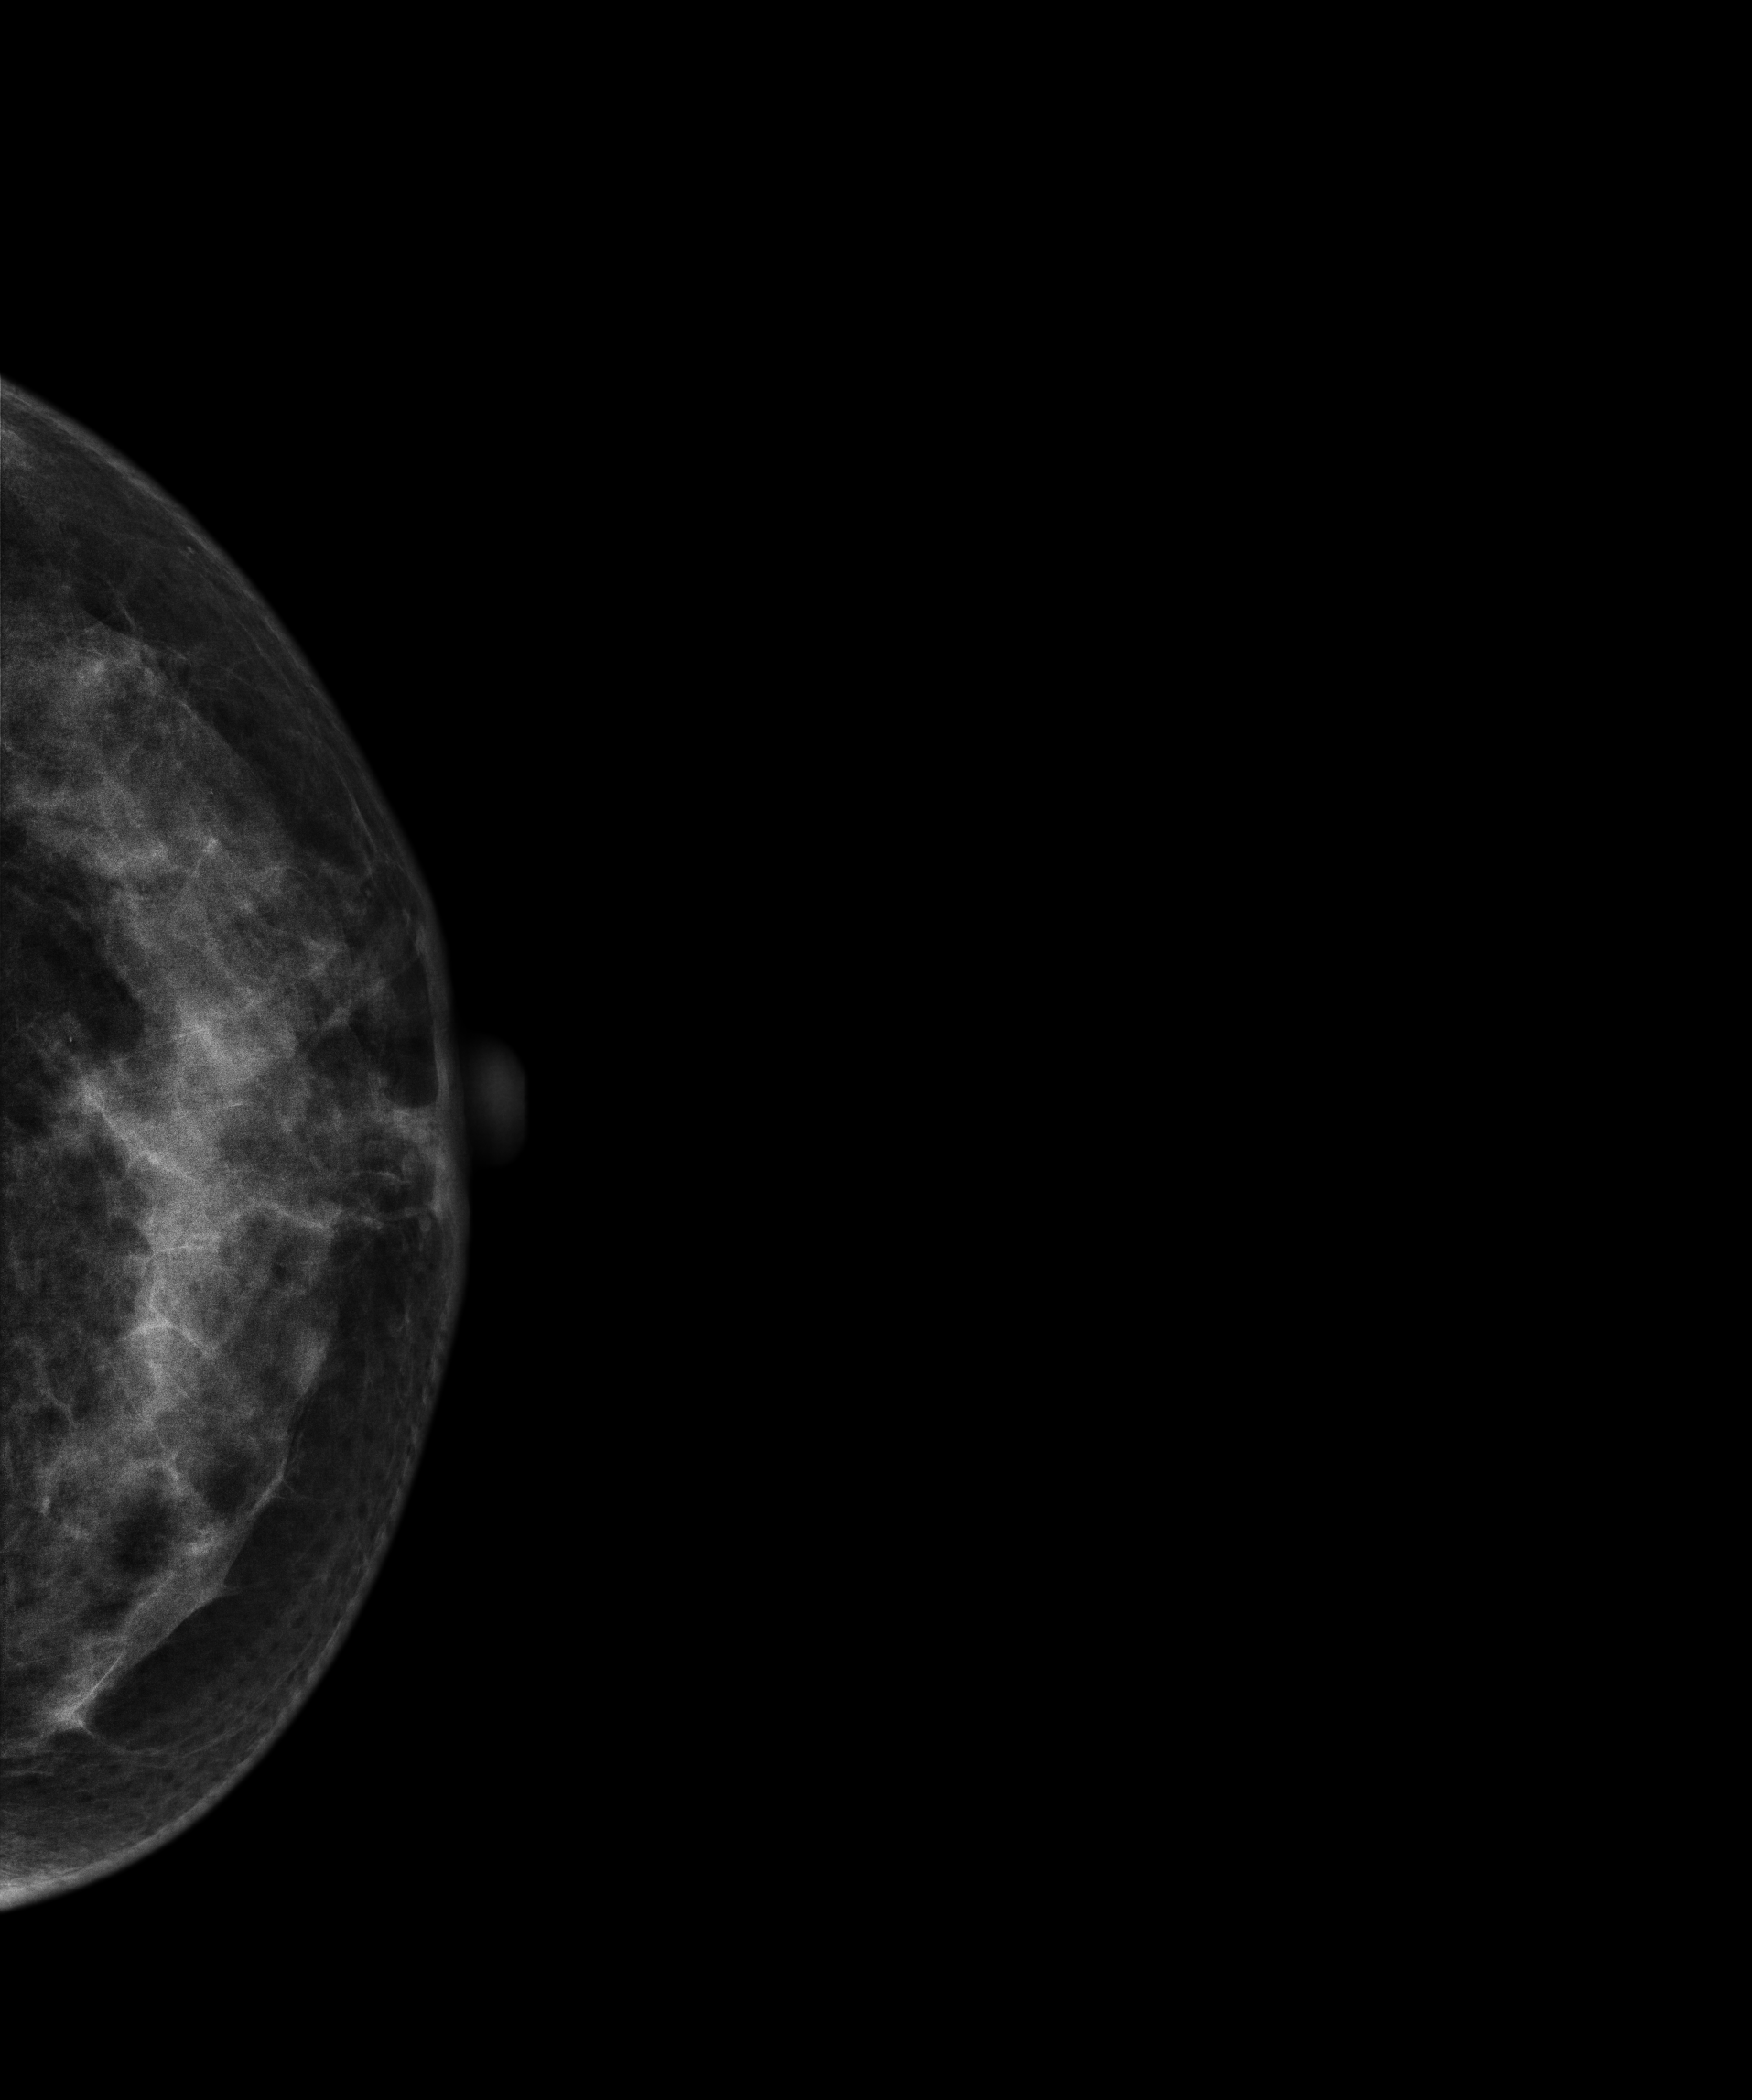
Left-breast mammogram, cranio-caudal. Patient age 37.
Contralateral breast — no documented abnormality on this side.